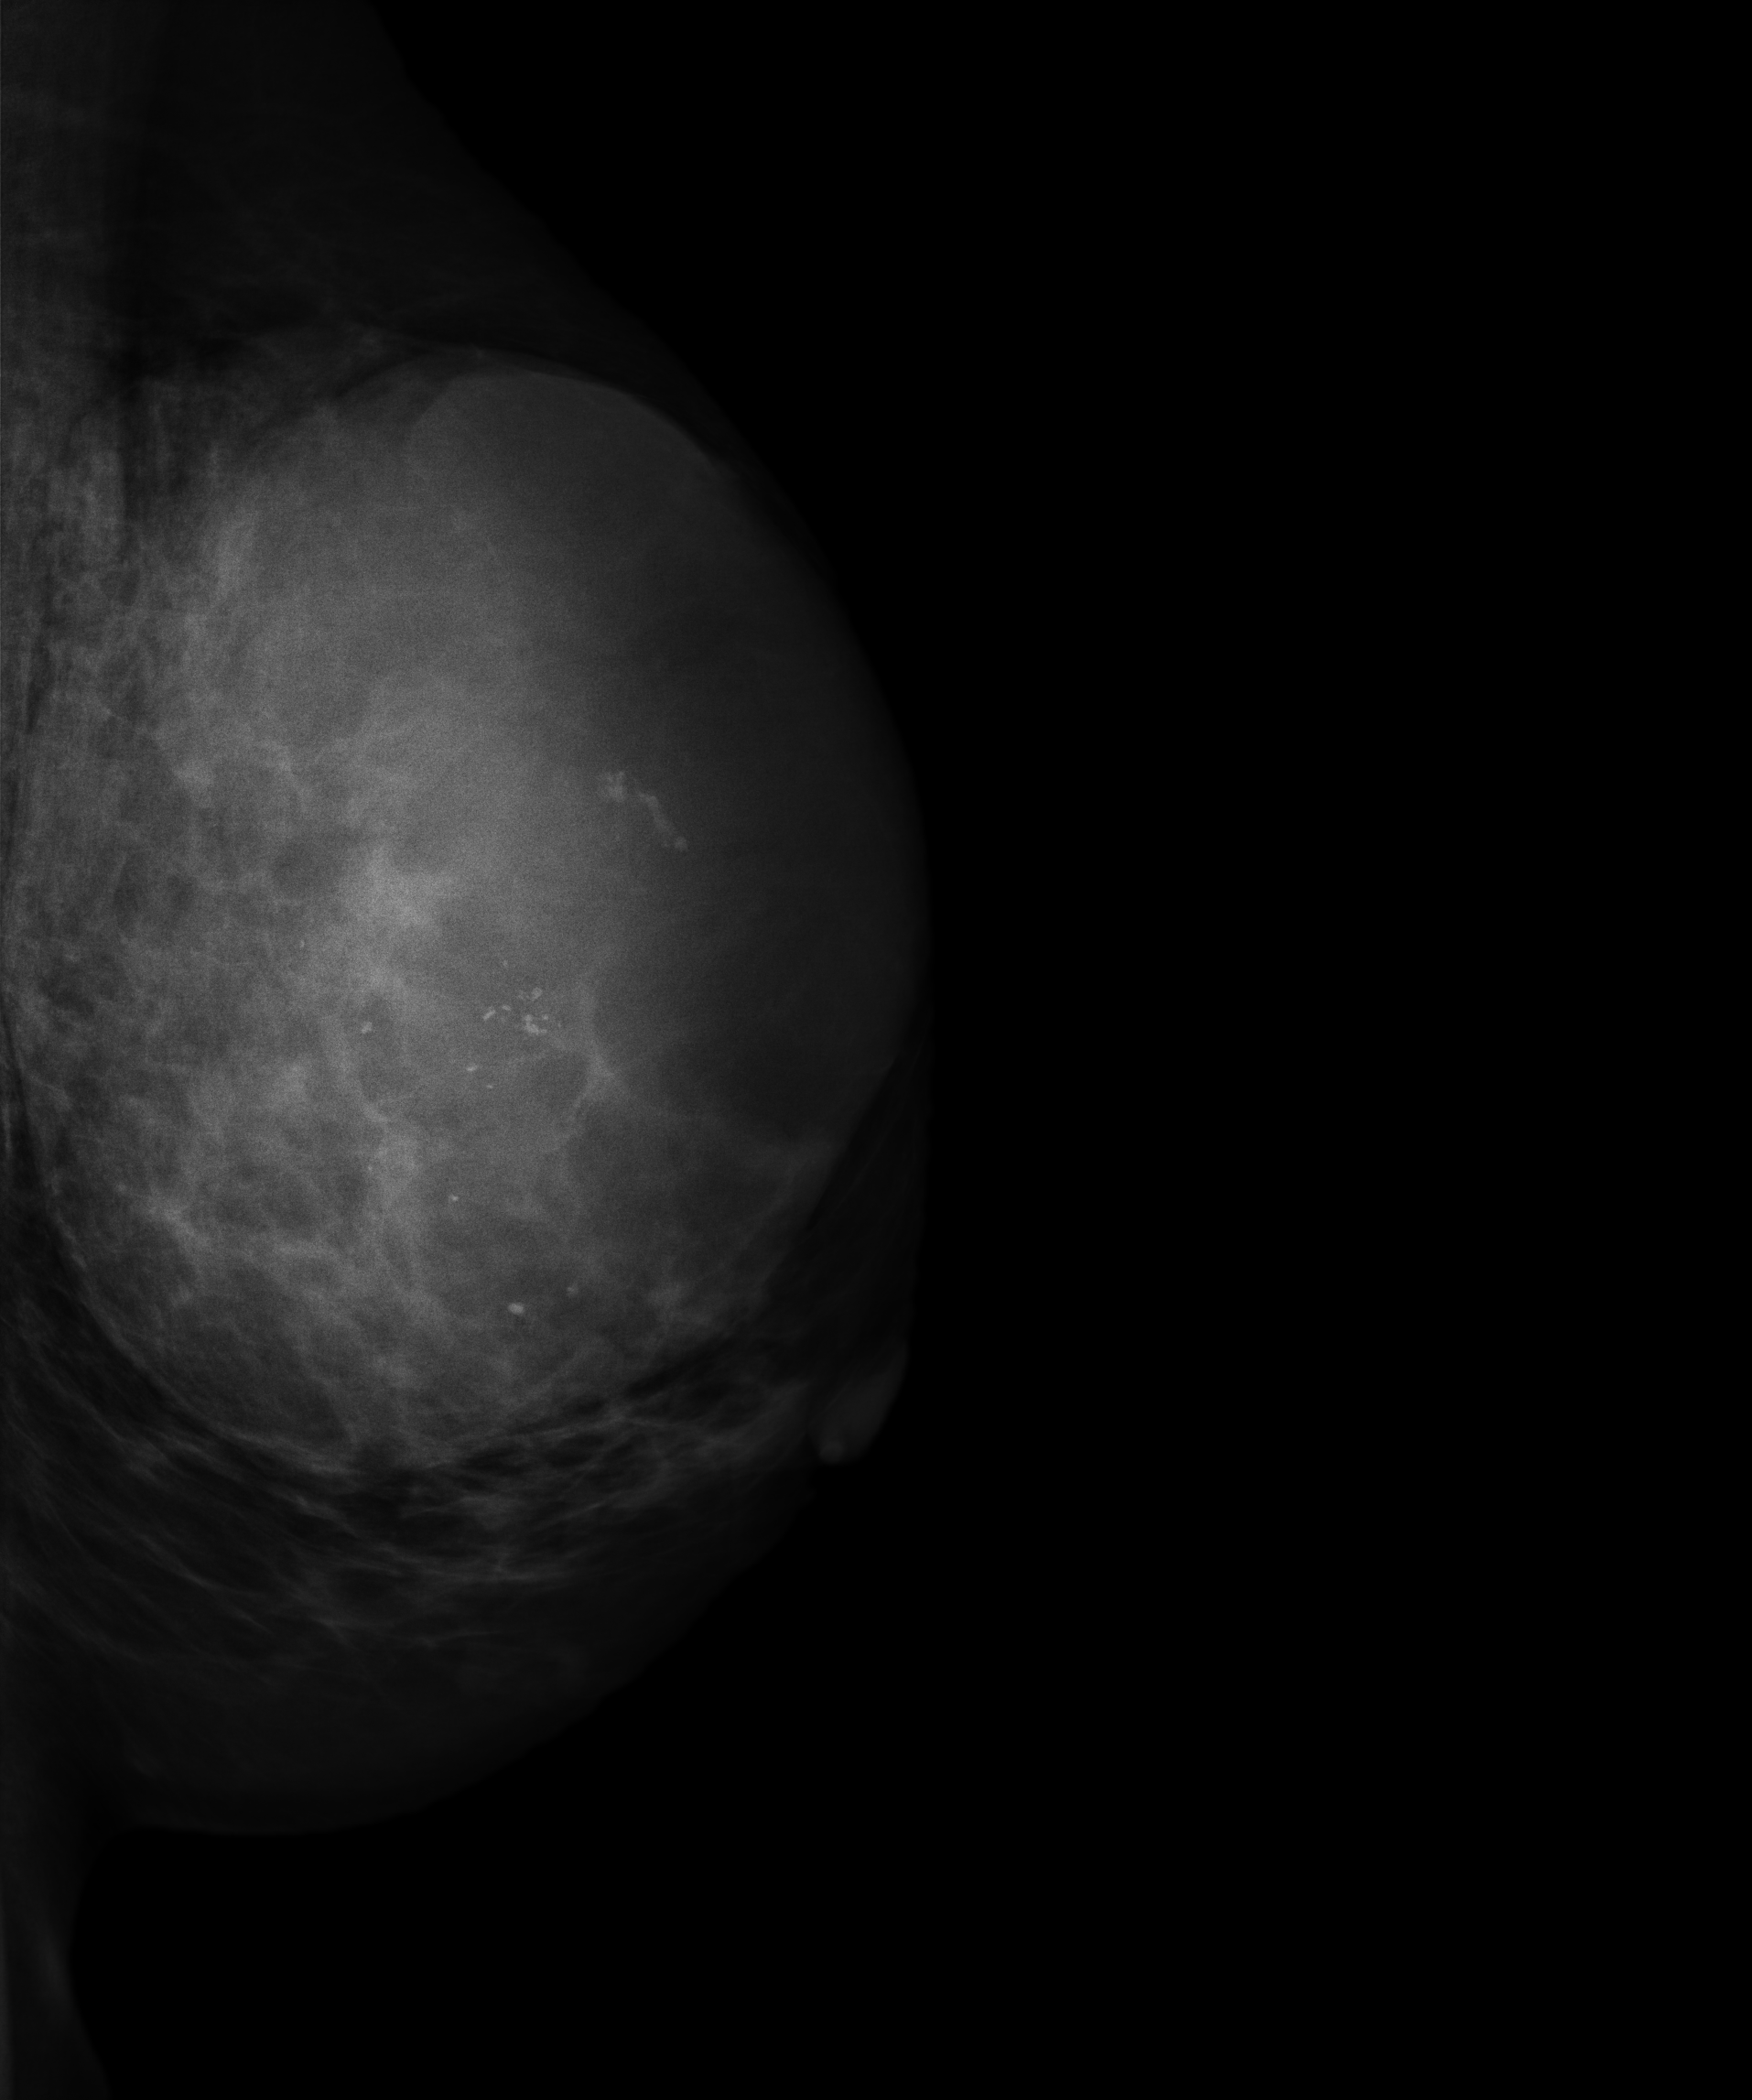
Mammogram — left CC. 52 y/o patient.
This breast has a mass and calcifications, biopsy-confirmed malignant. Molecular subtype: triple-negative.